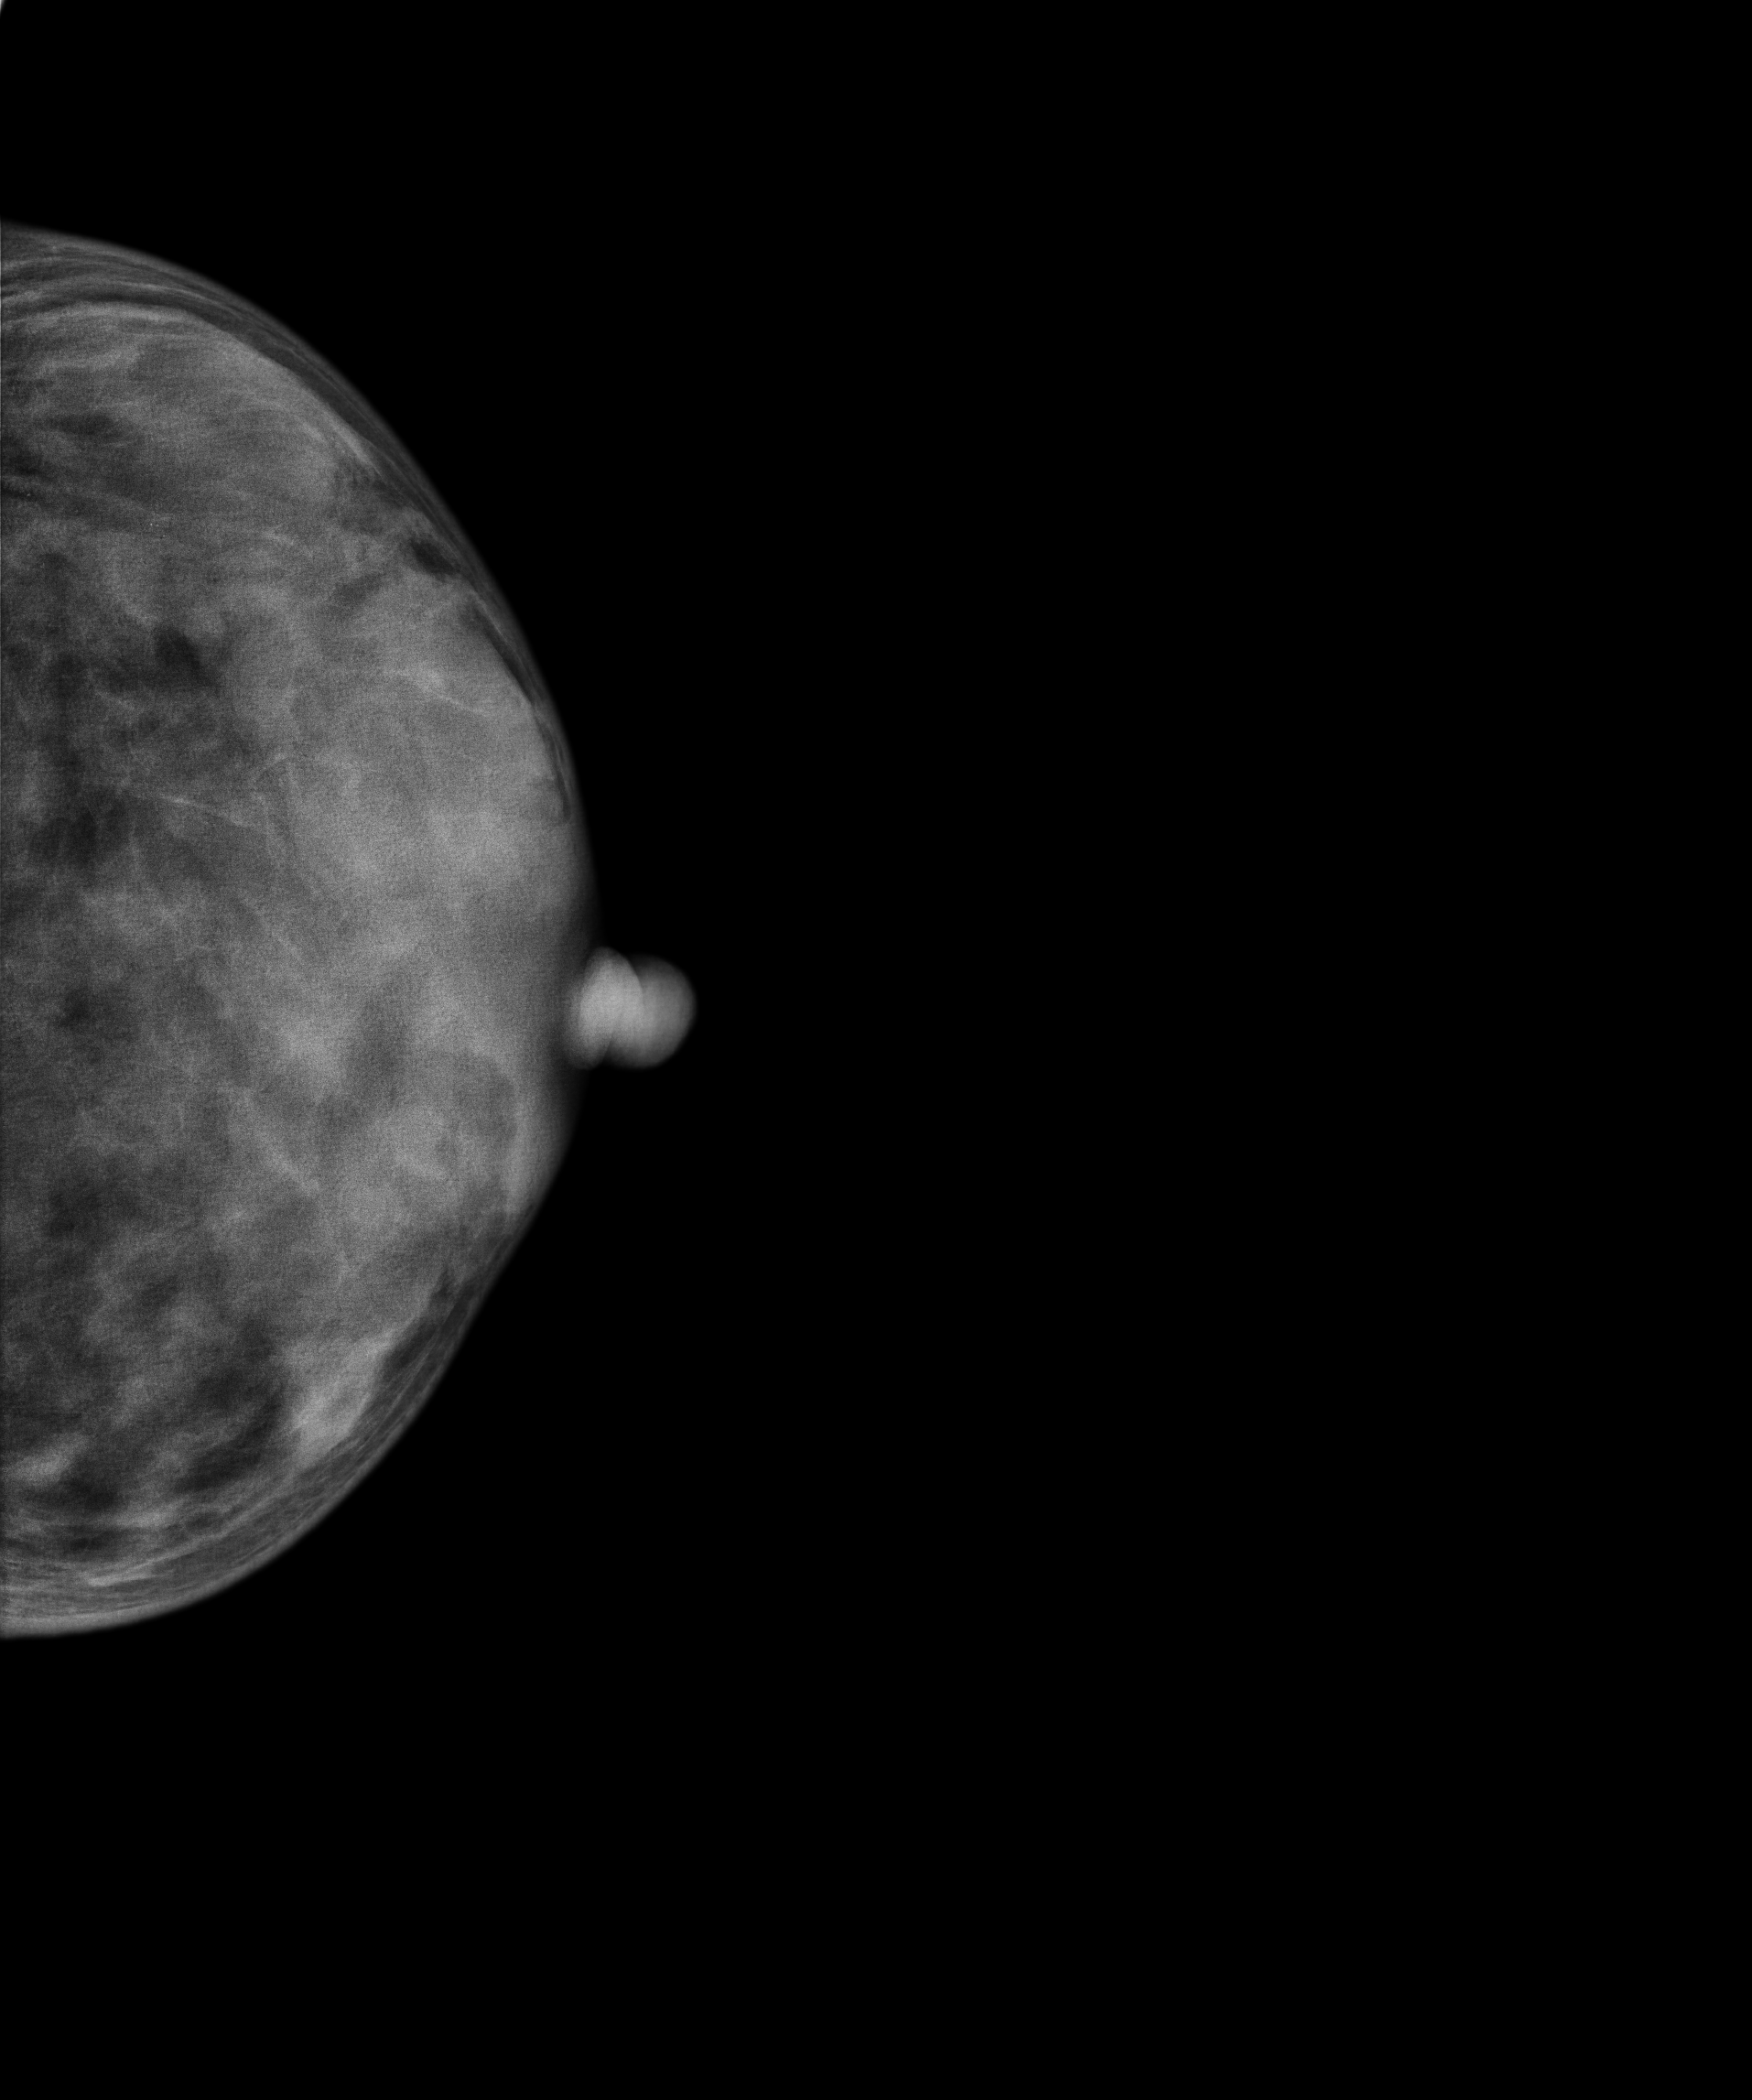
Mammogram, left breast, CC view. 42 y/o patient.
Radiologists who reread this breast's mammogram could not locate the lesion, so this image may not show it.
This breast has a mass, biopsy-confirmed malignant.